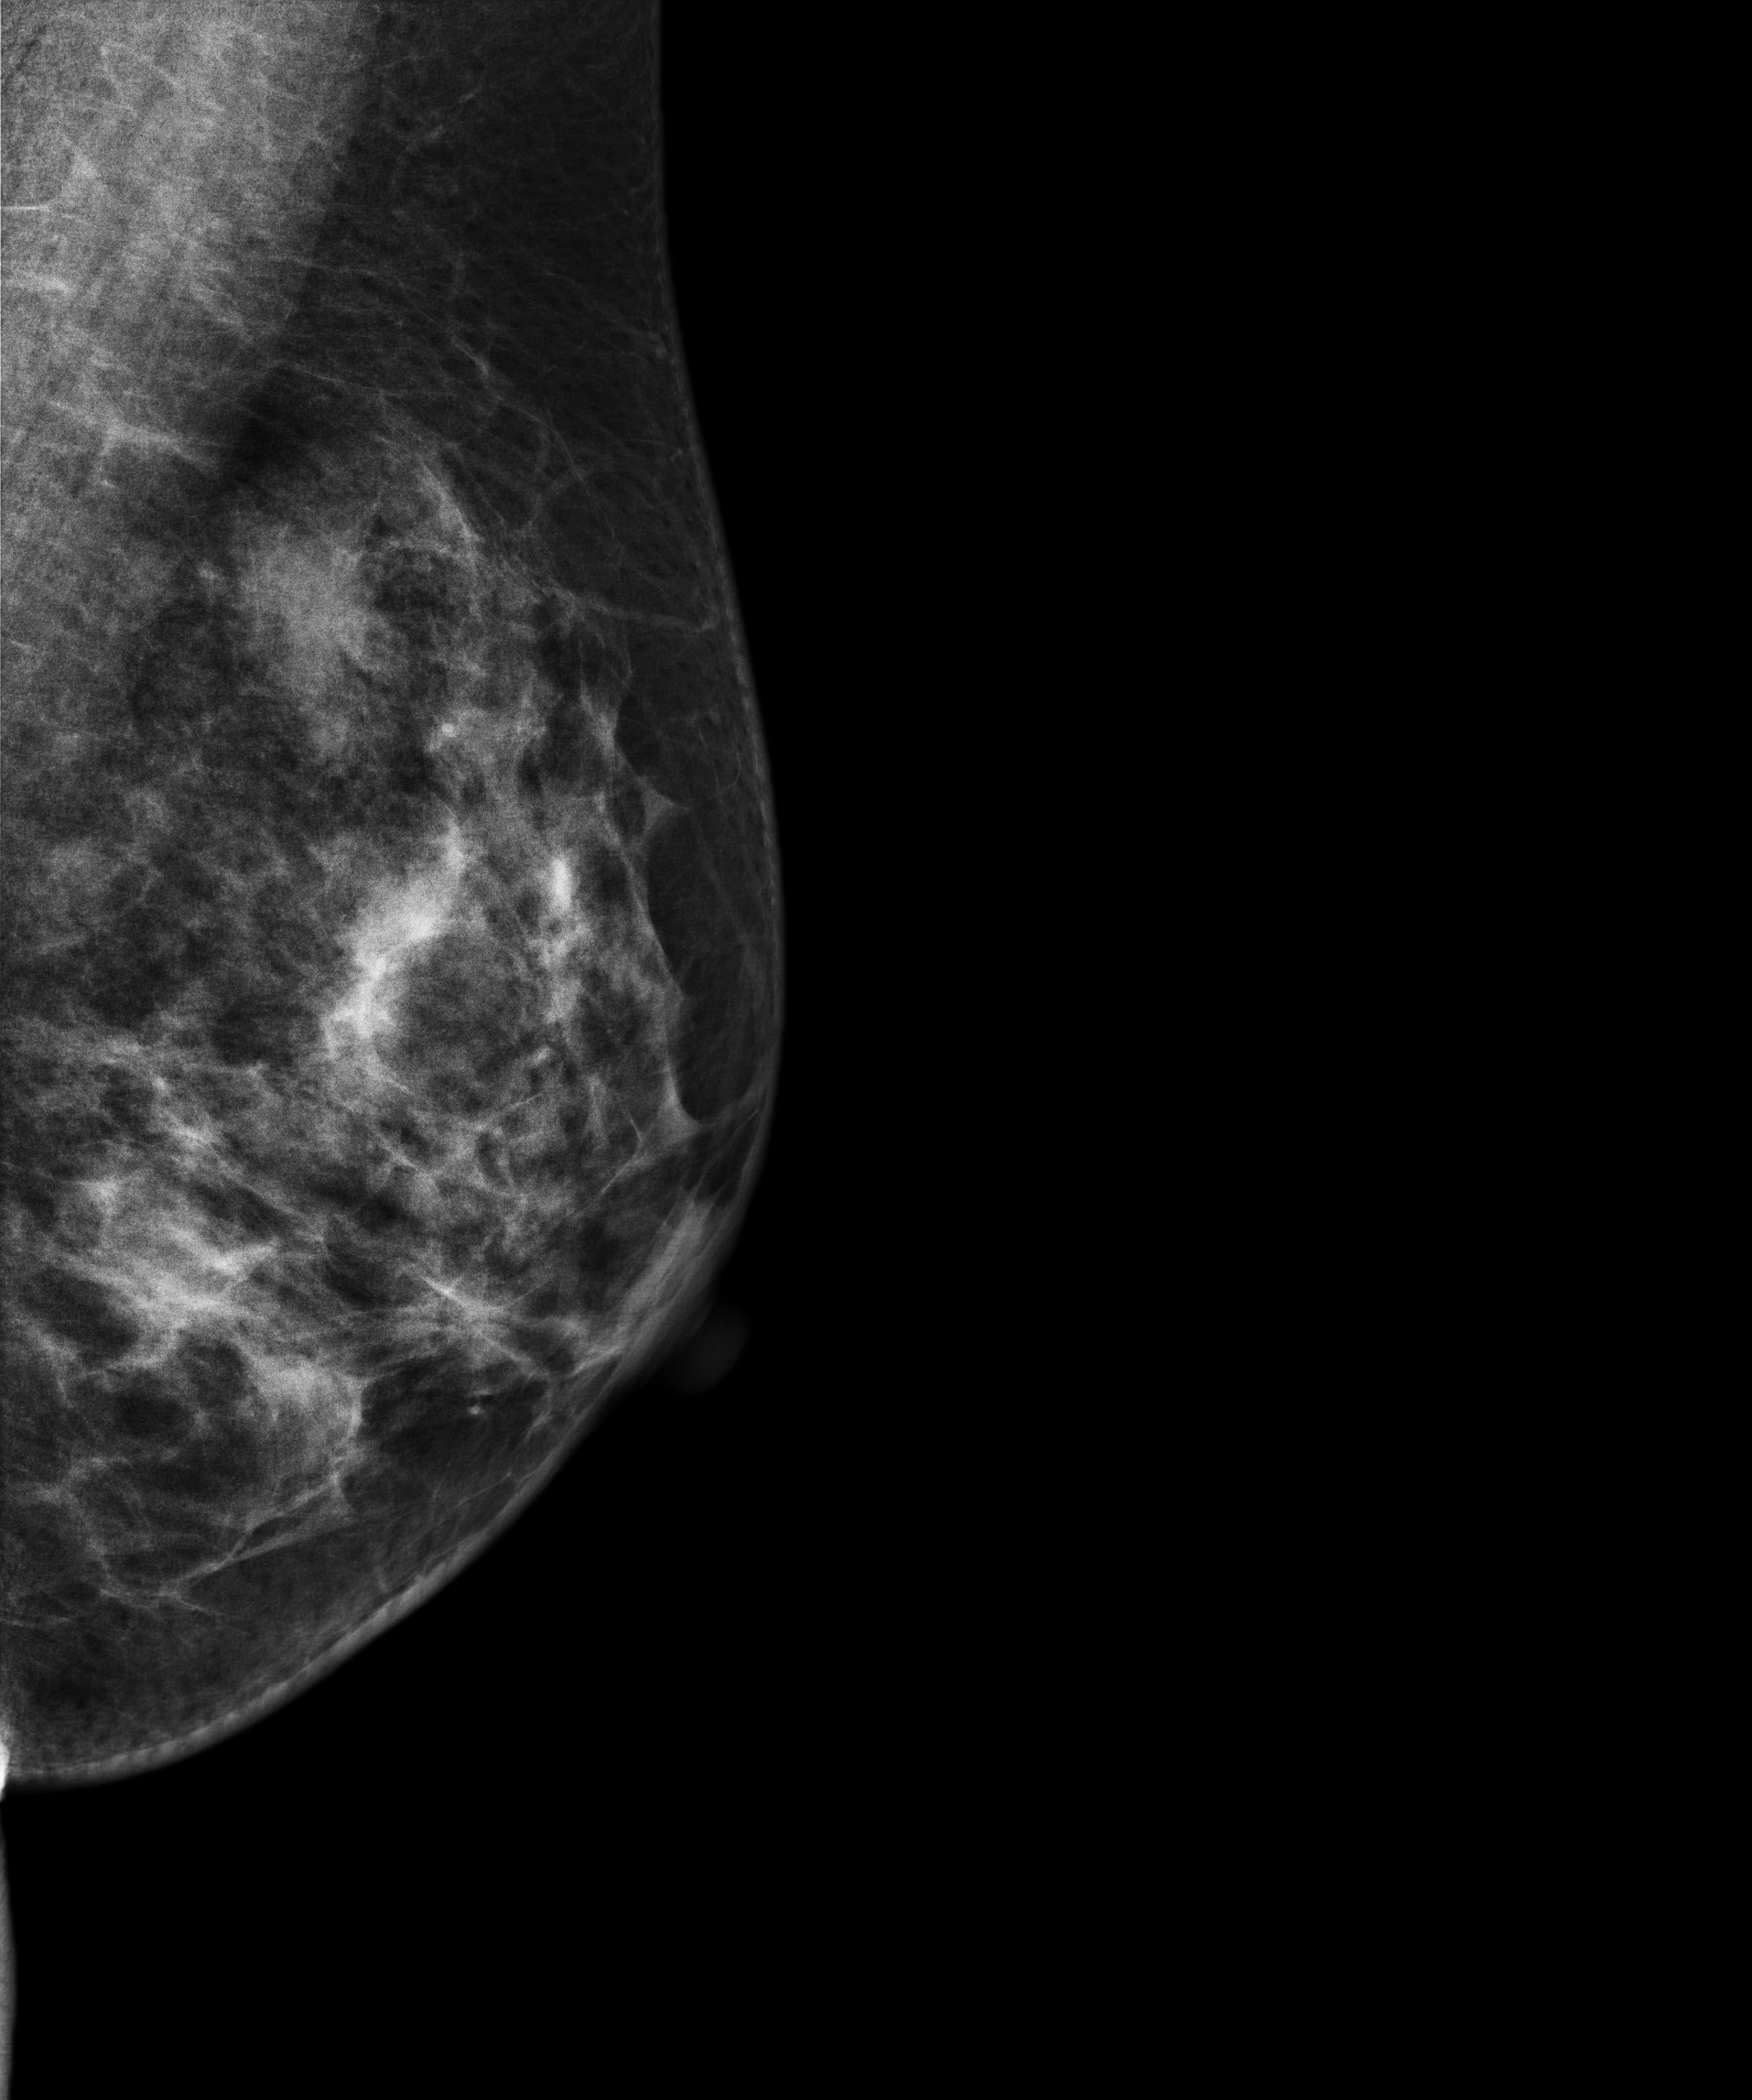
Left-breast mammogram, MLO. Patient age 49.
This breast has a mass, histologically confirmed malignant. Molecular subtype: luminal B.